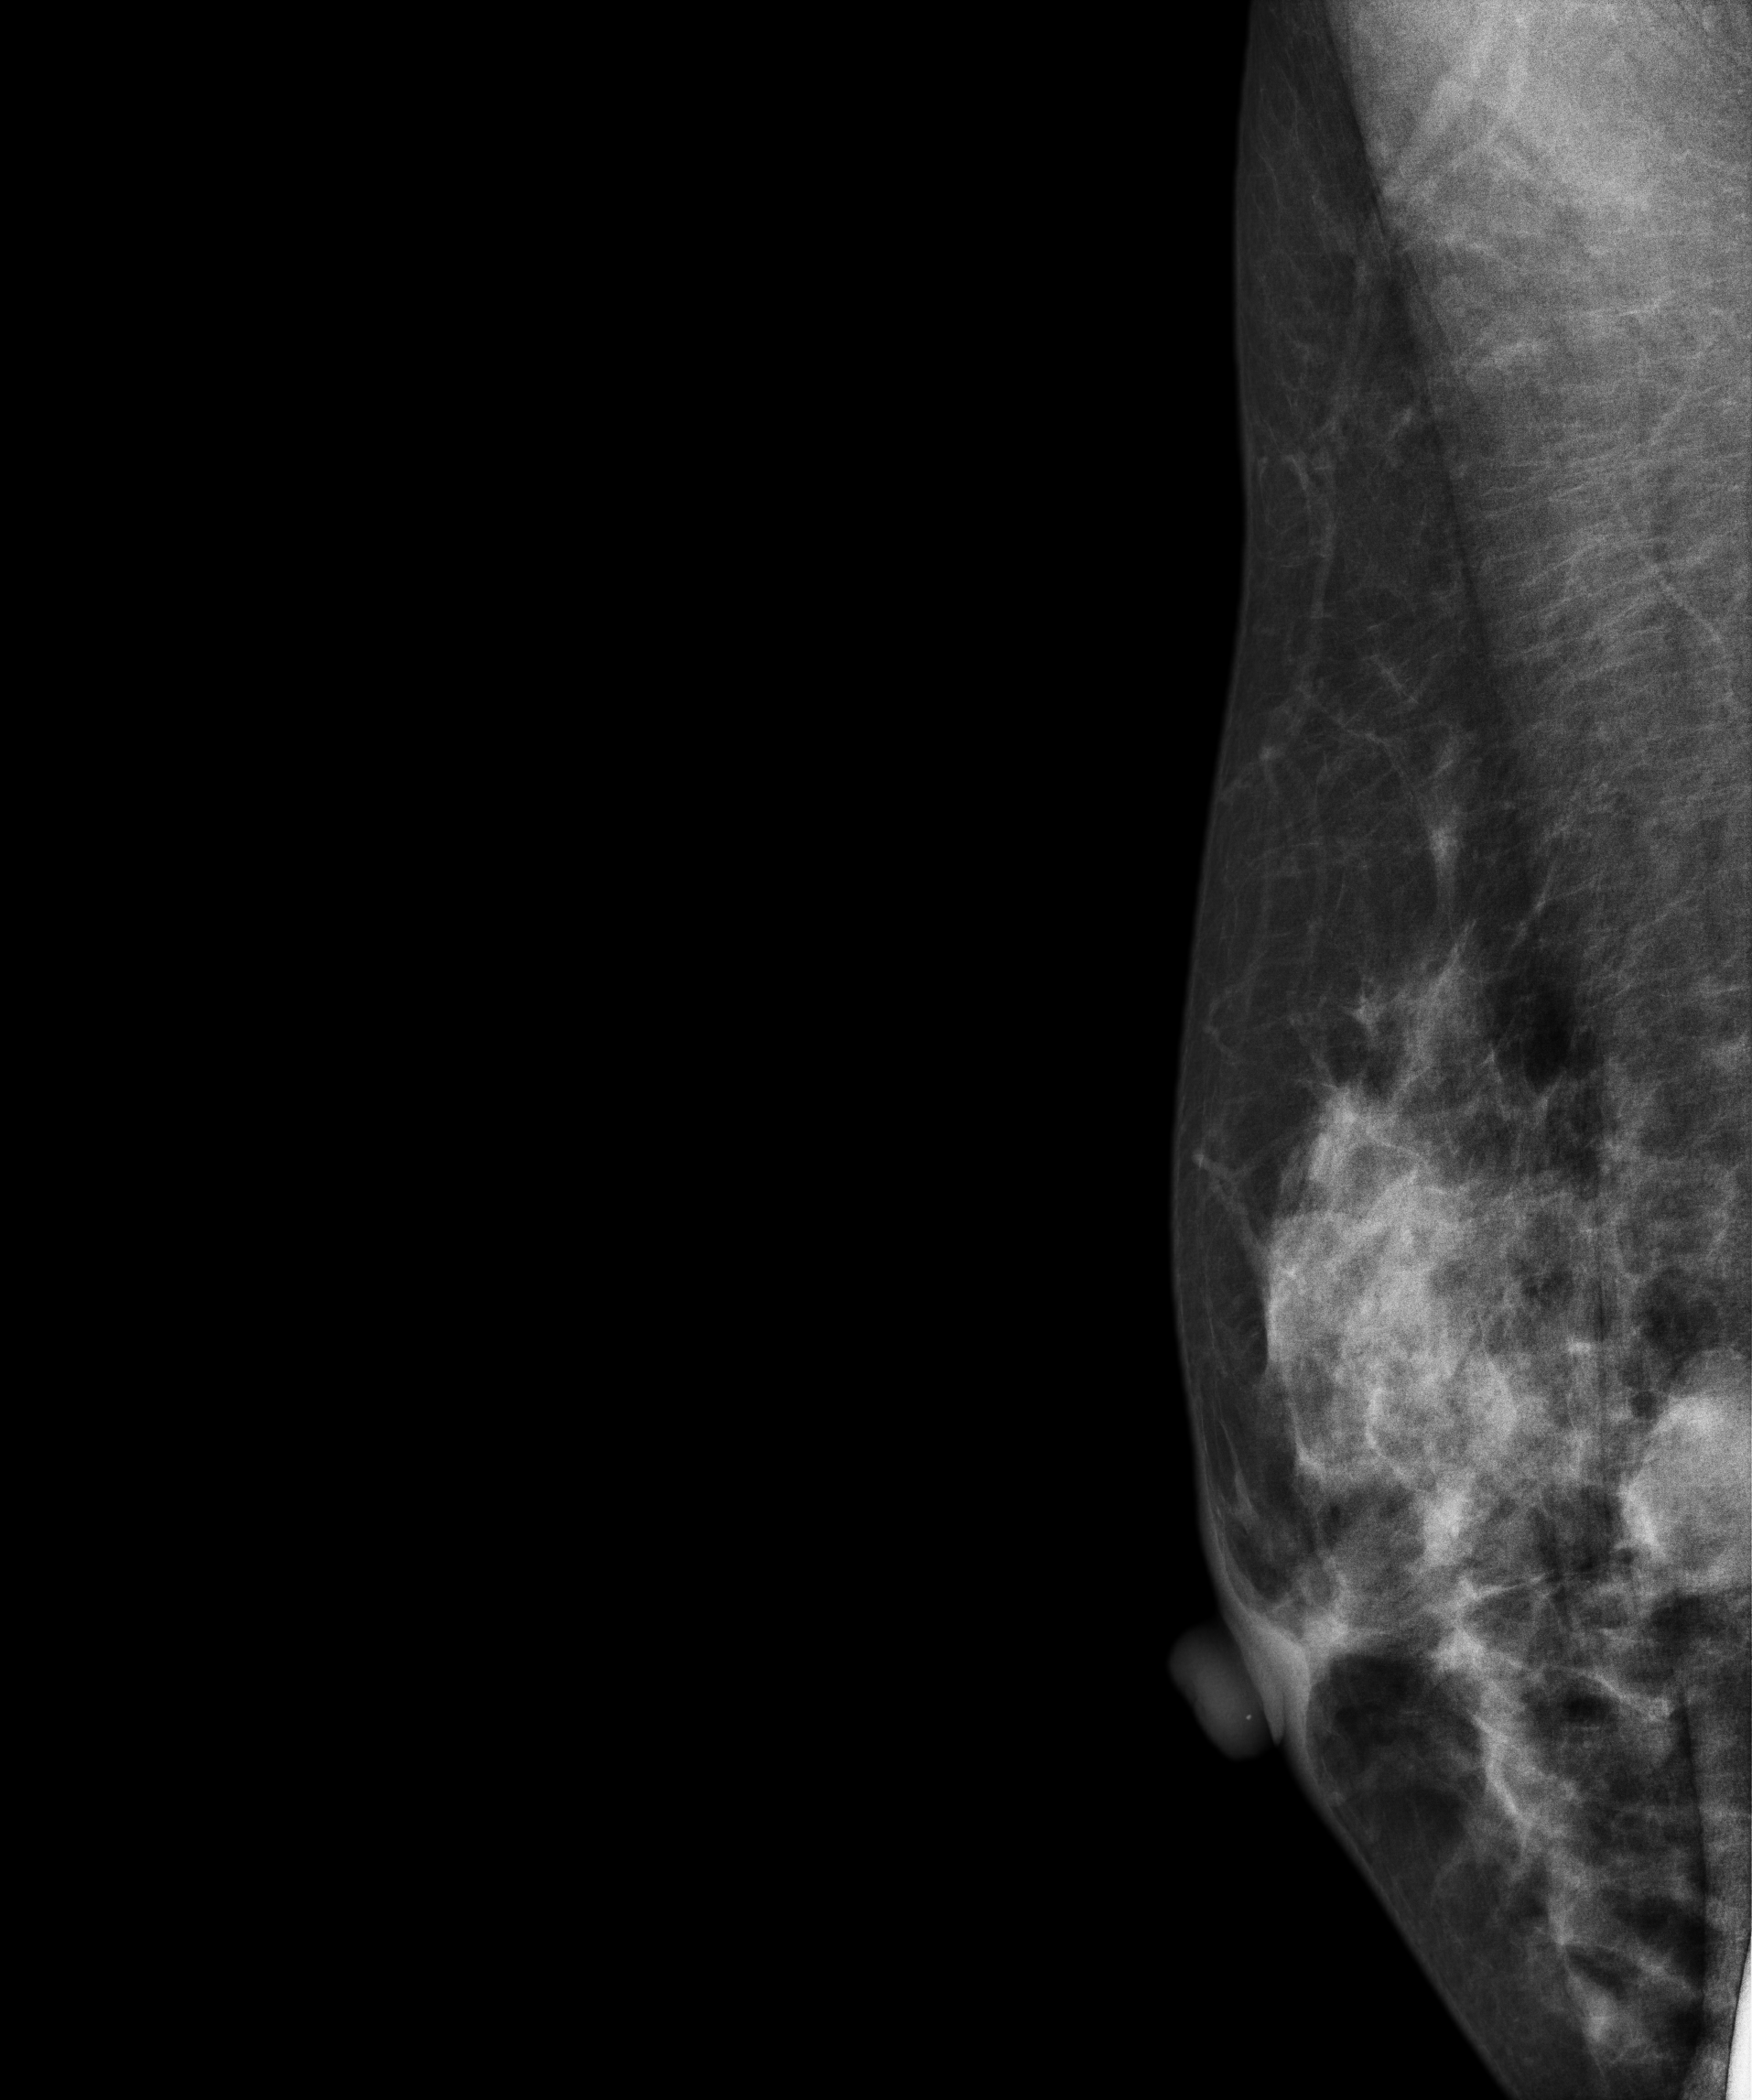
Digital mammography. Right breast, MLO projection. 47-year-old patient.
This breast has a mass, biopsy-proven malignant.